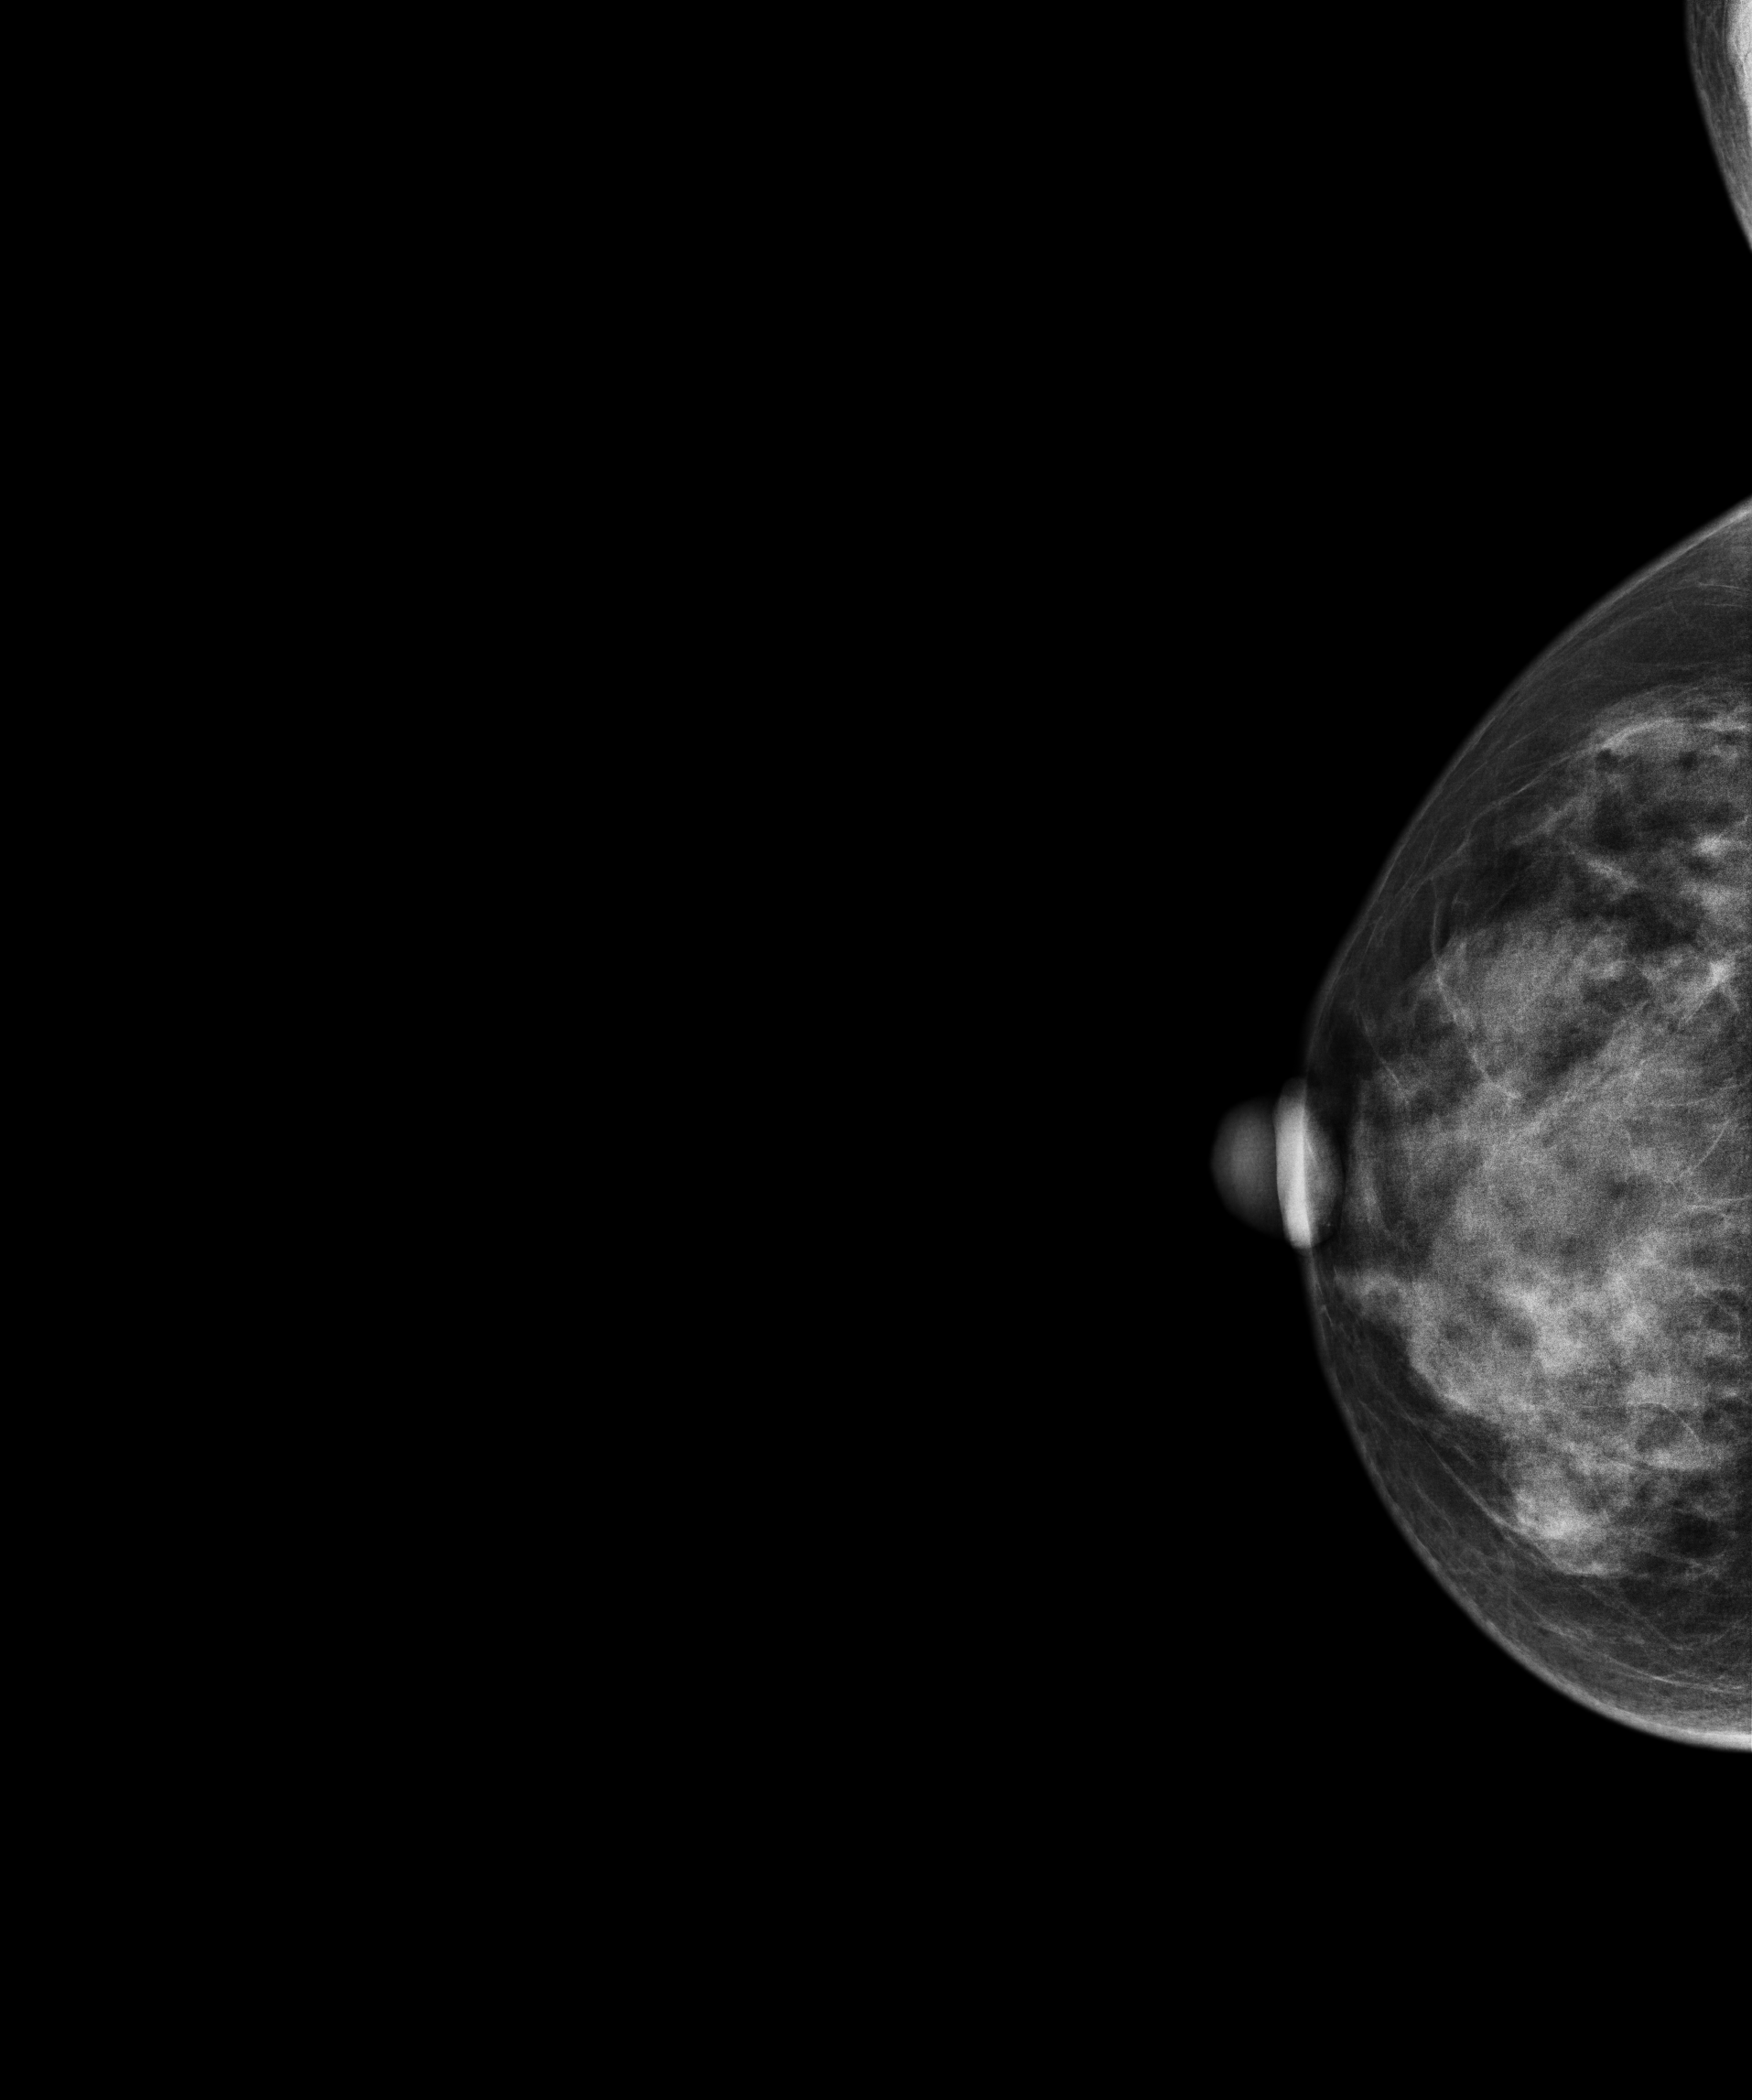
Mammogram, right breast, cranio-caudal view. Patient age 61.
Contralateral breast — no documented abnormality on this side.